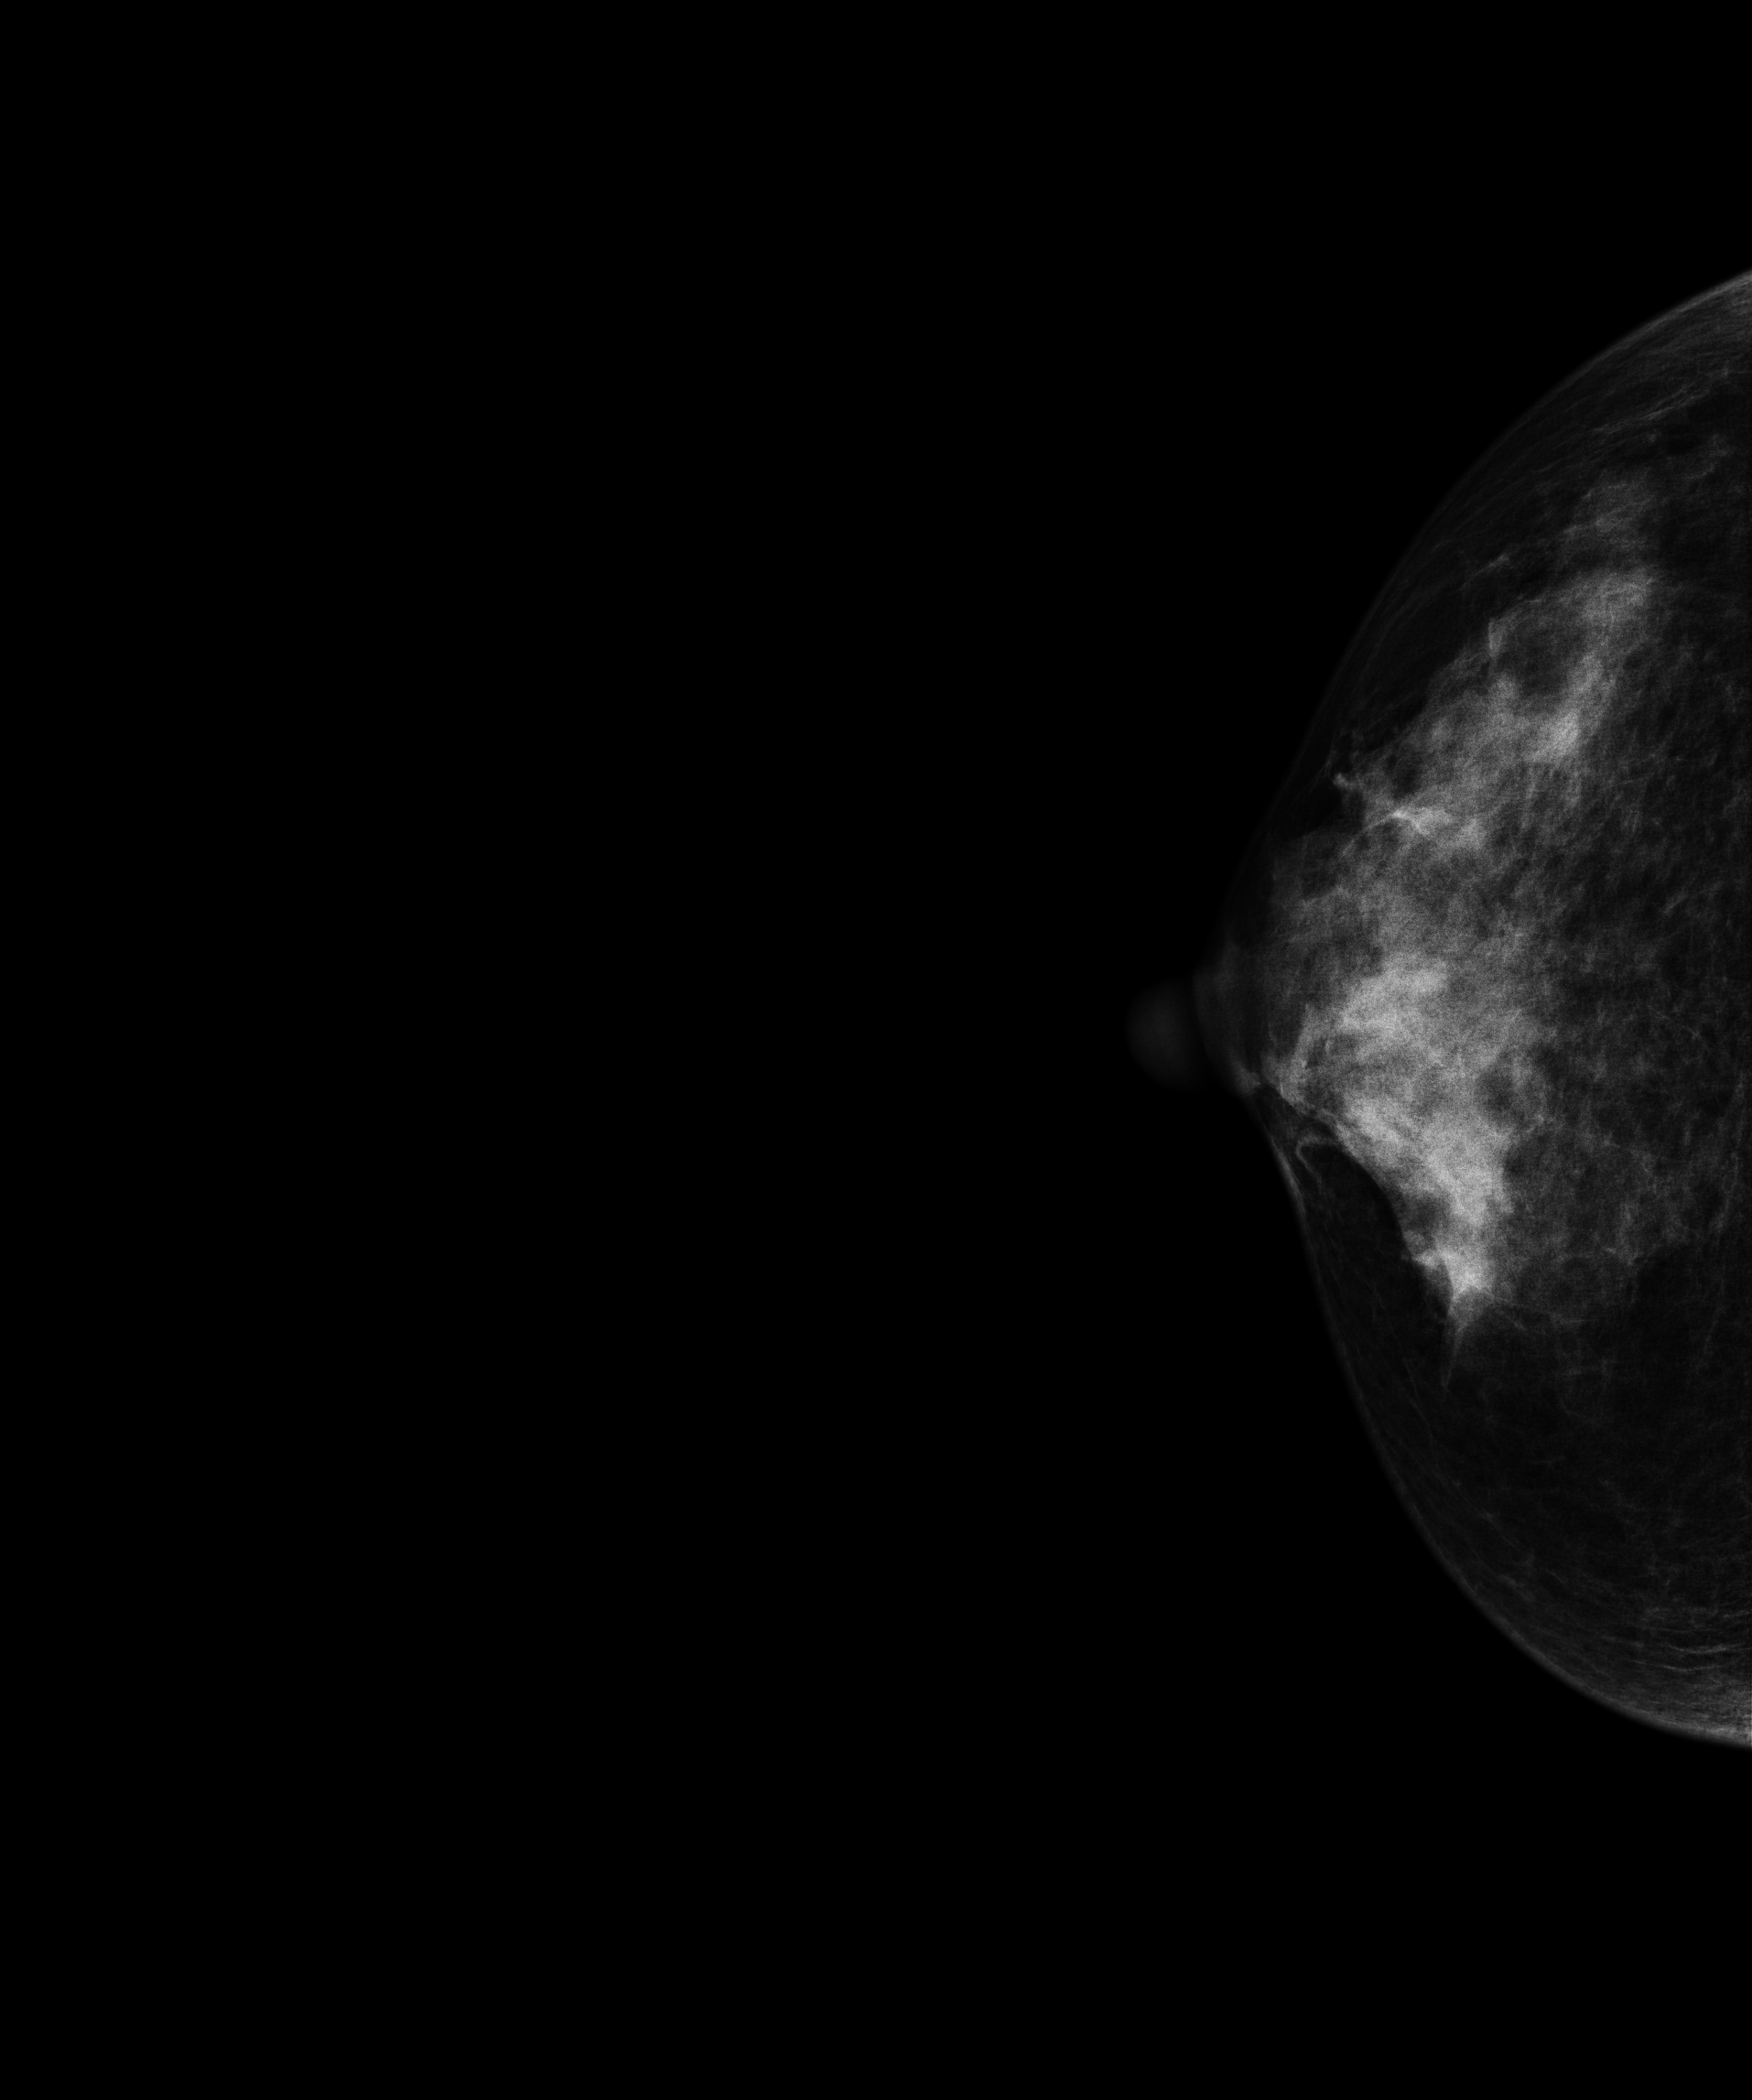
Digital mammography. Right breast, CC projection. Patient age 52.
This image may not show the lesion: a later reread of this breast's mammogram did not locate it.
This breast has a mass and calcifications, pathology-confirmed benign.